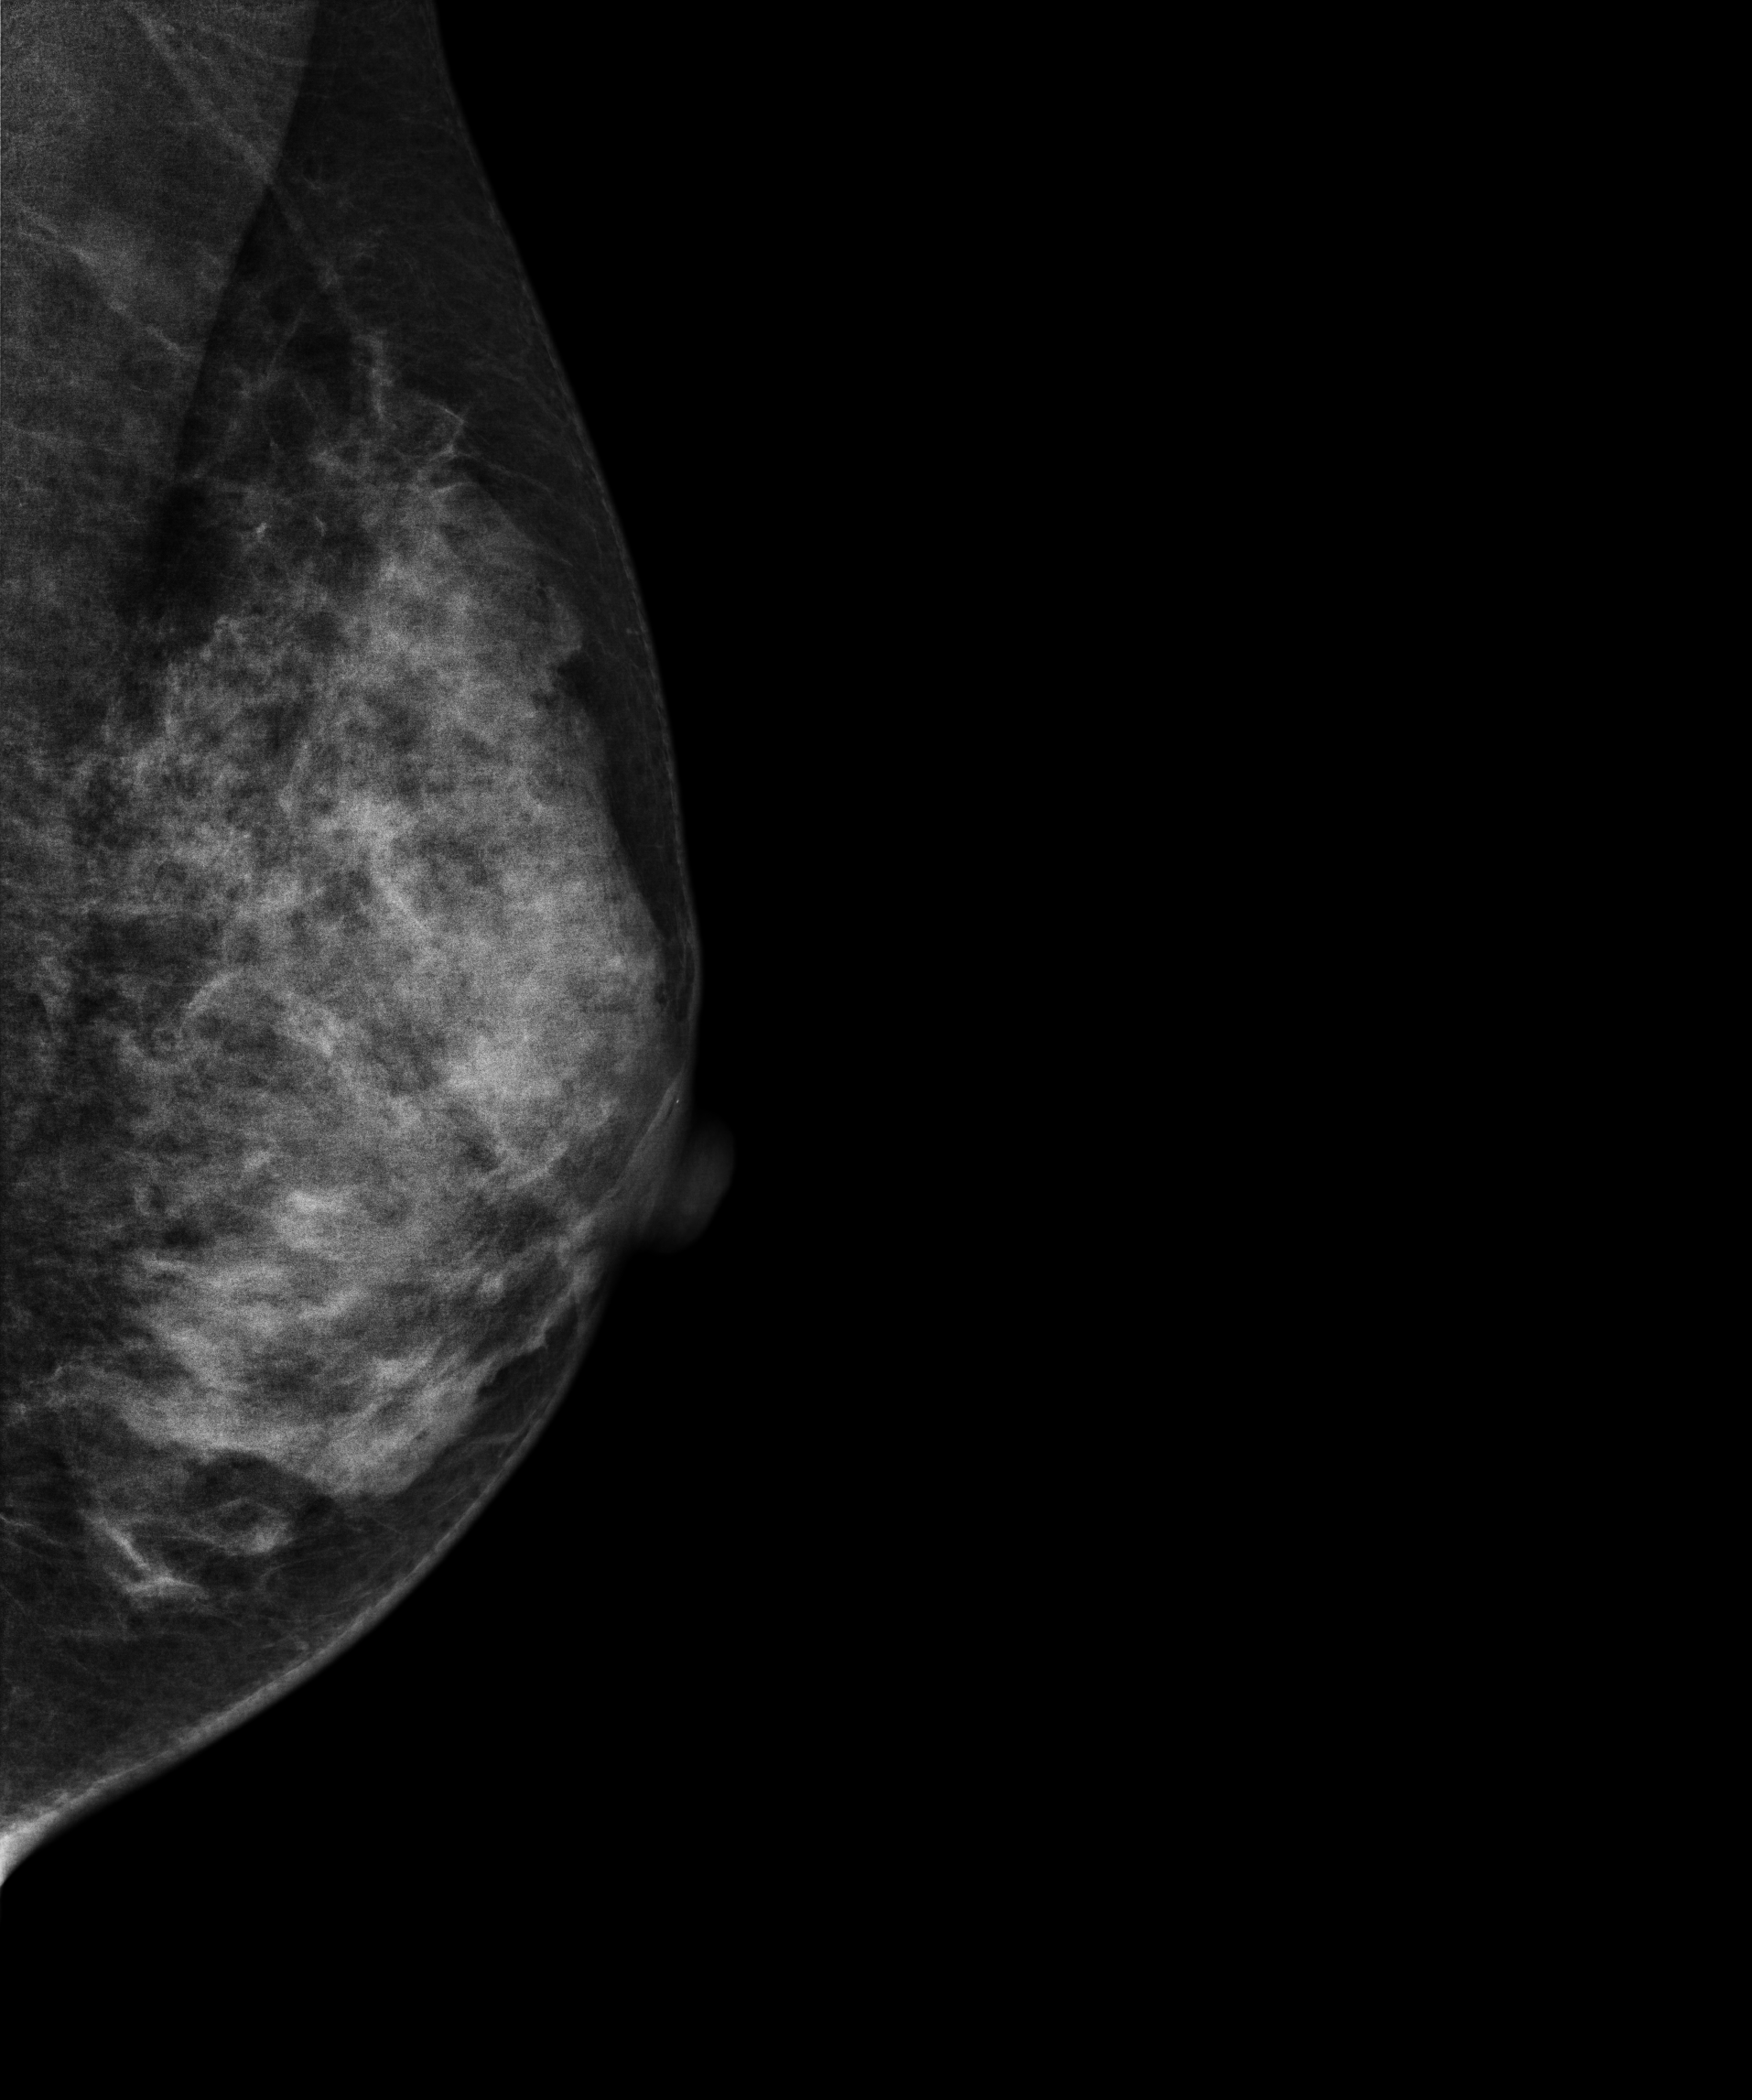
Mammogram — left MLO. 38-year-old patient.
Contralateral breast — no documented abnormality on this side.